Left-breast mammogram, CC. Patient age 46.
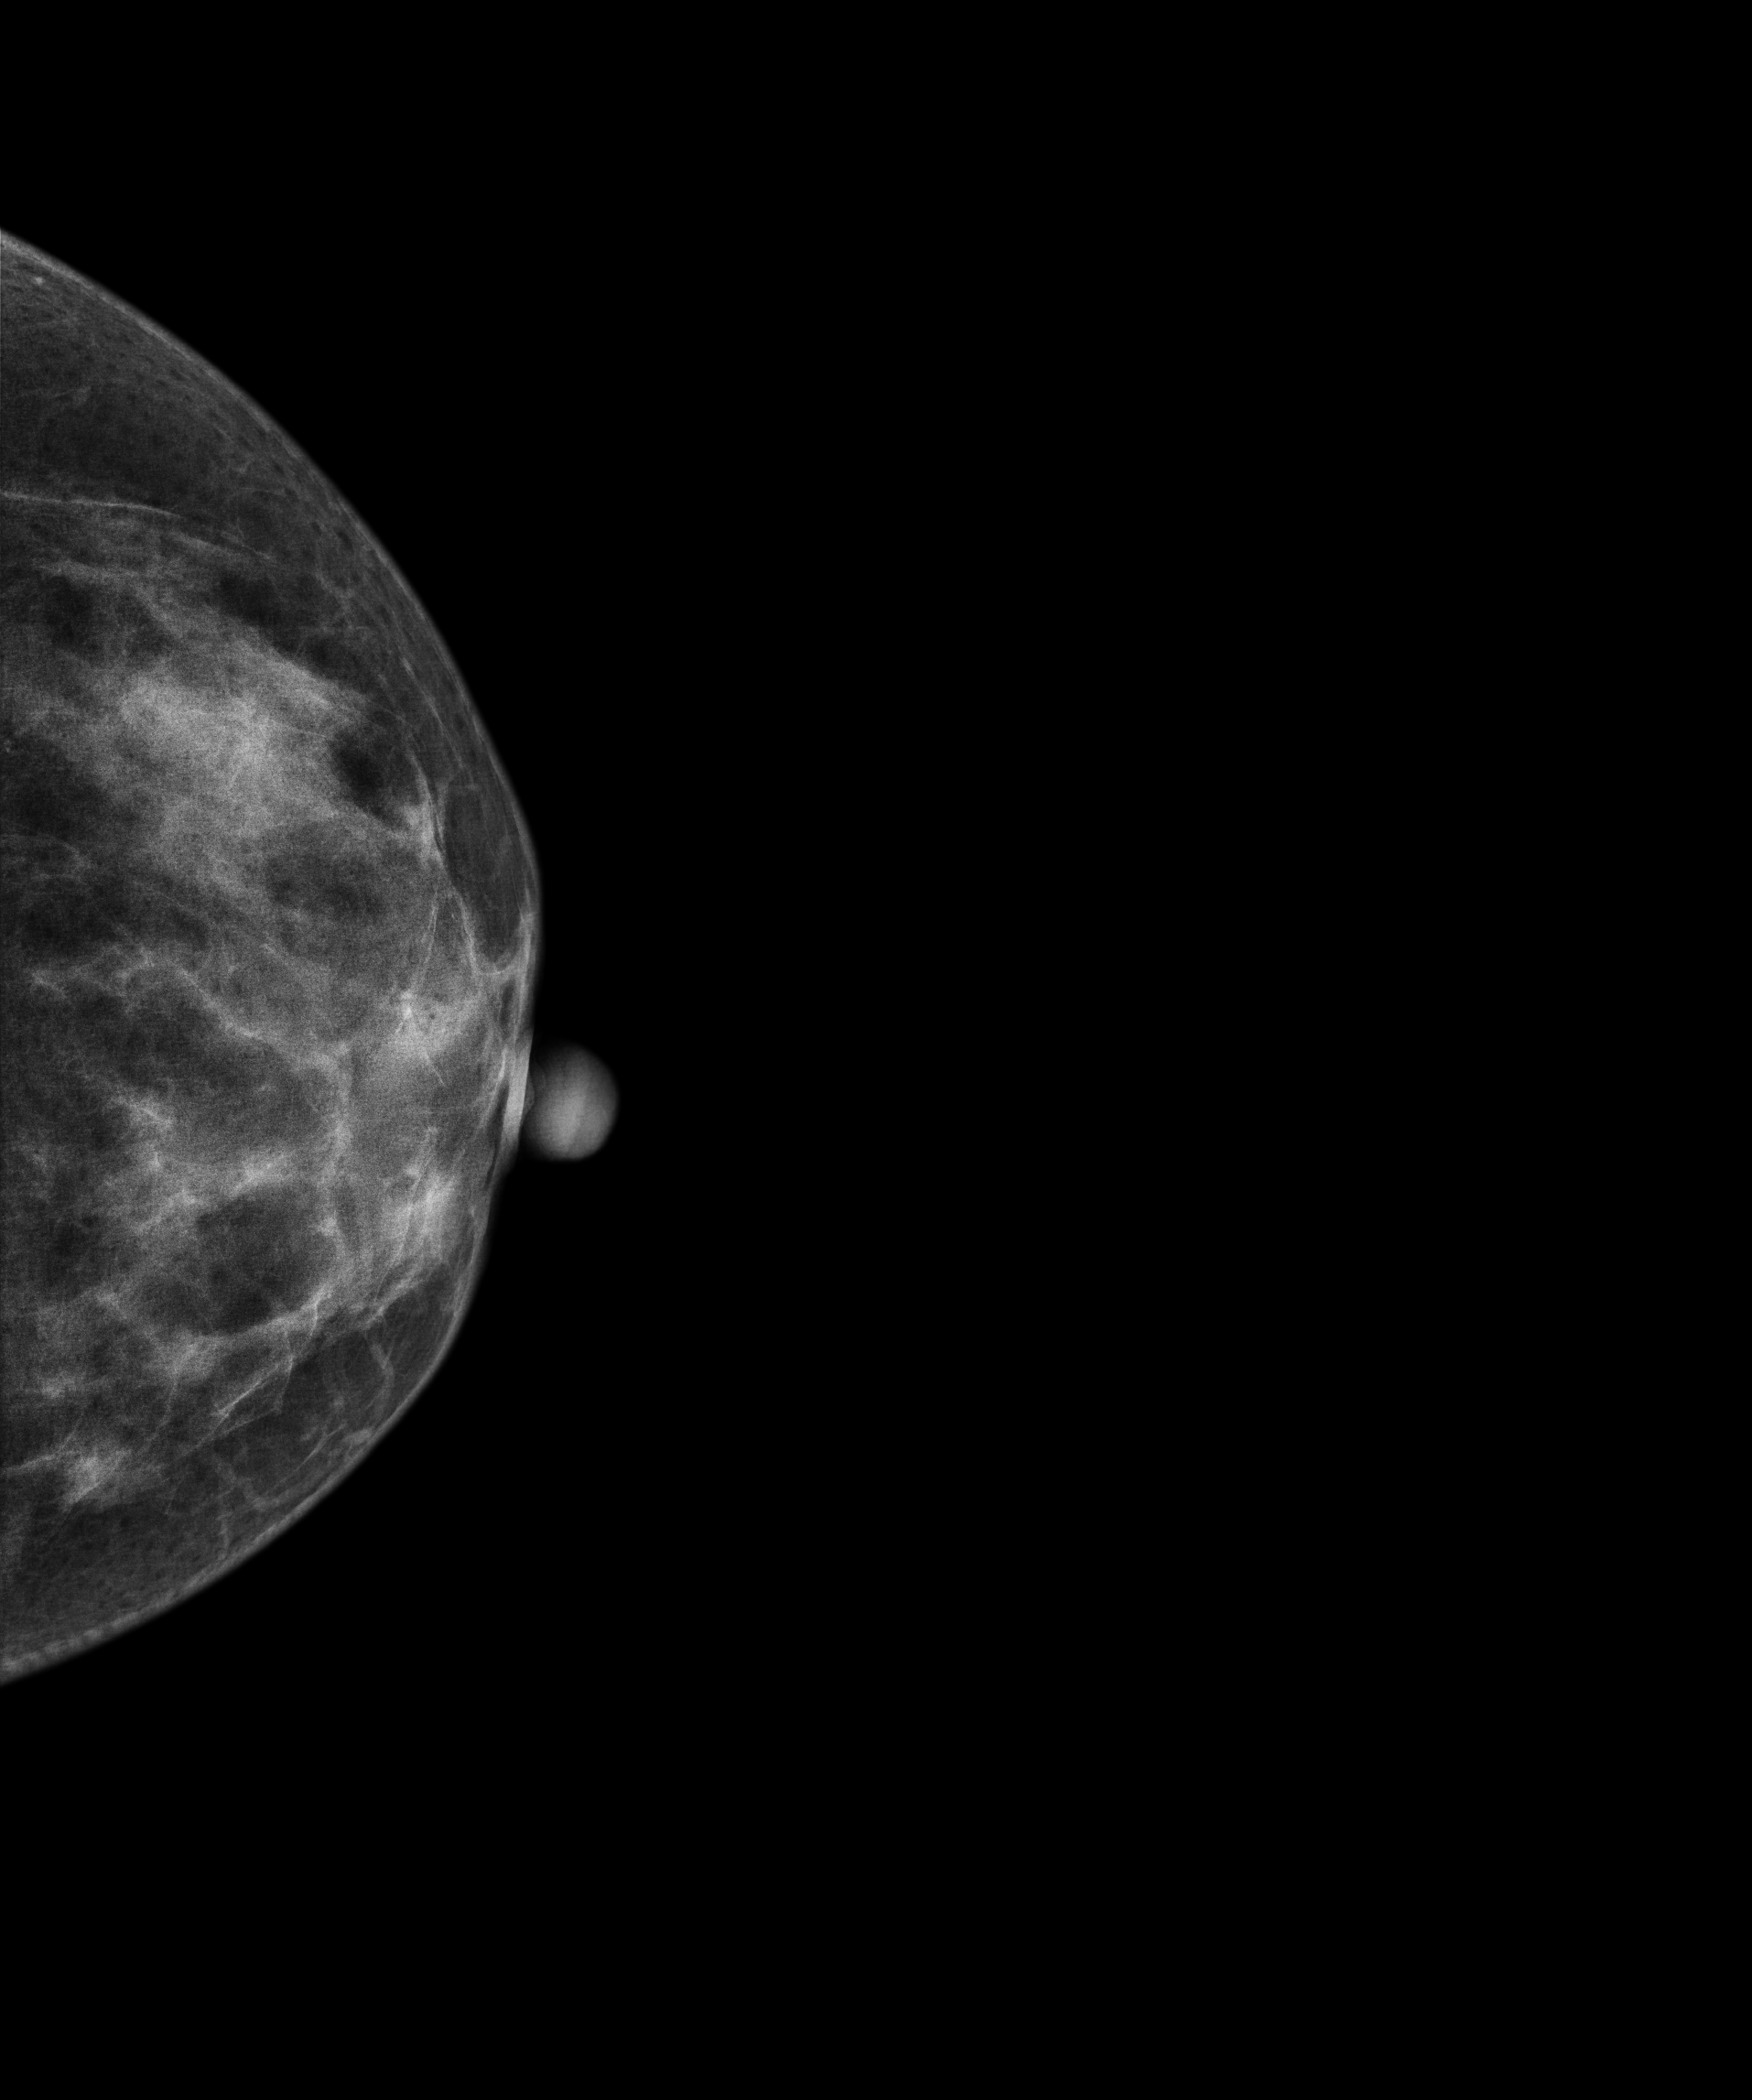
Contralateral breast — no documented abnormality on this side.